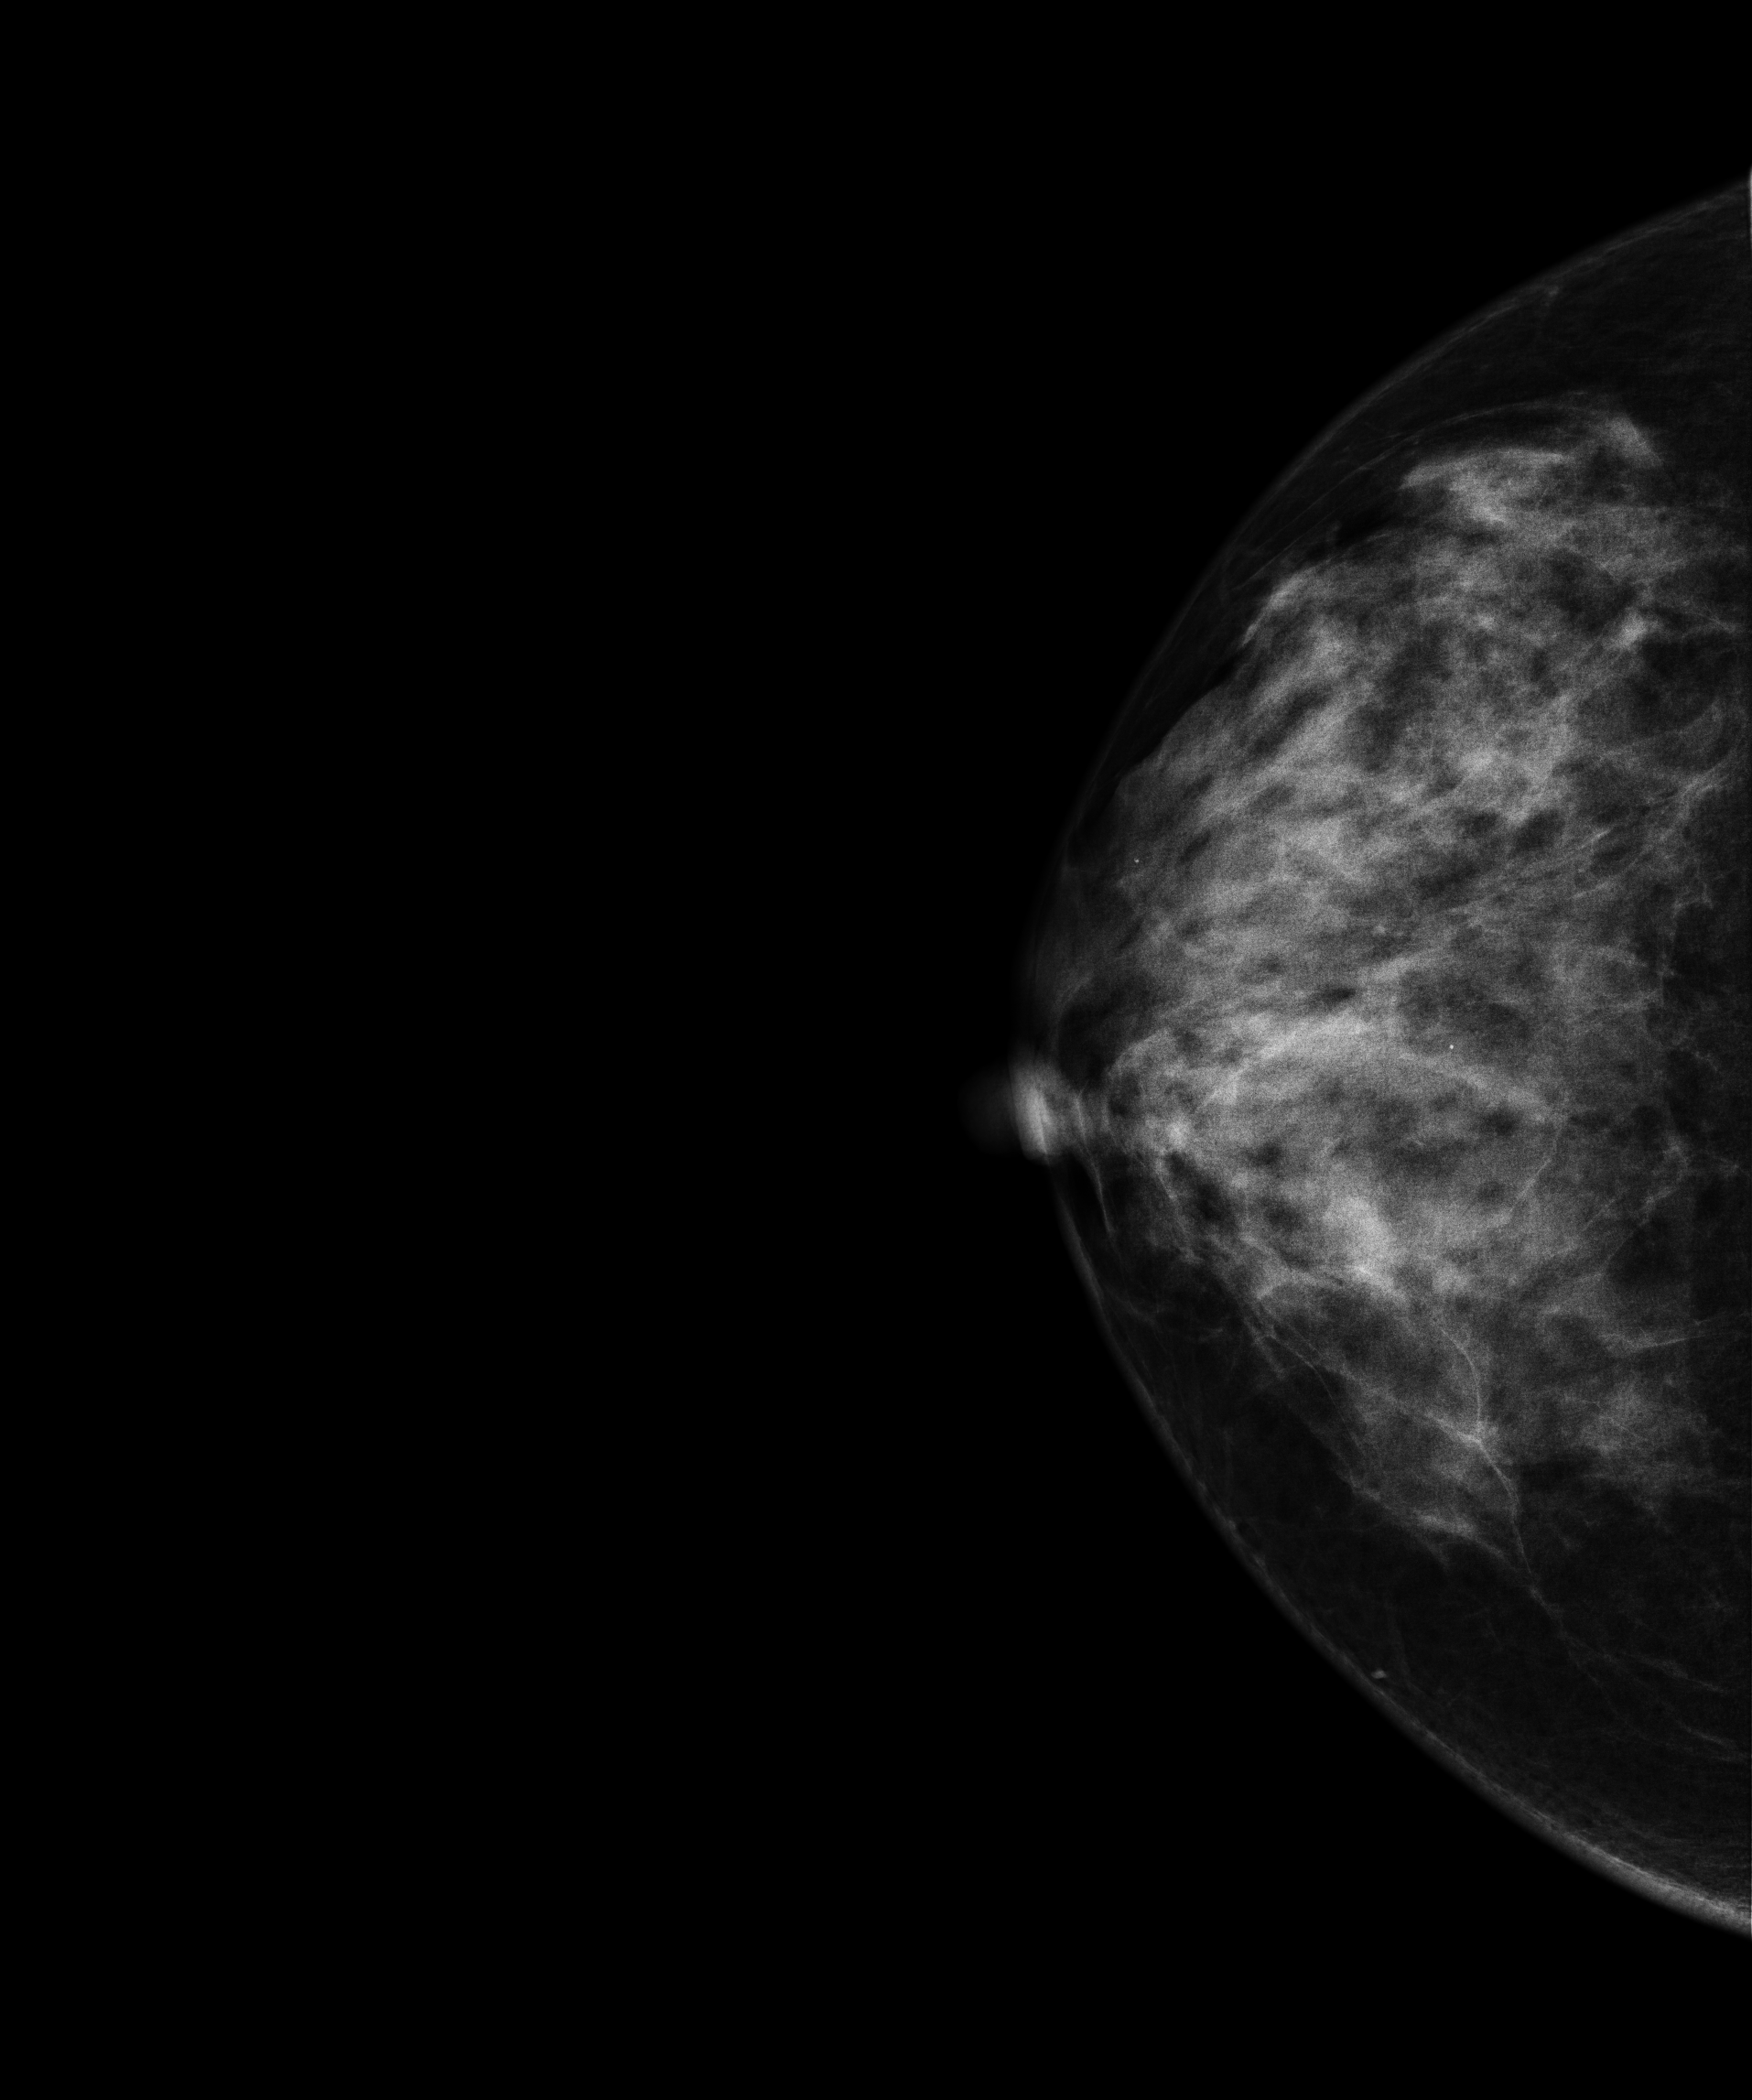
Right-breast mammogram, CC. 49-year-old patient.
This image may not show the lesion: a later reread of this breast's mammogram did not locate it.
This breast has a mass and calcifications, biopsy-confirmed malignant. Molecular subtype: luminal B.